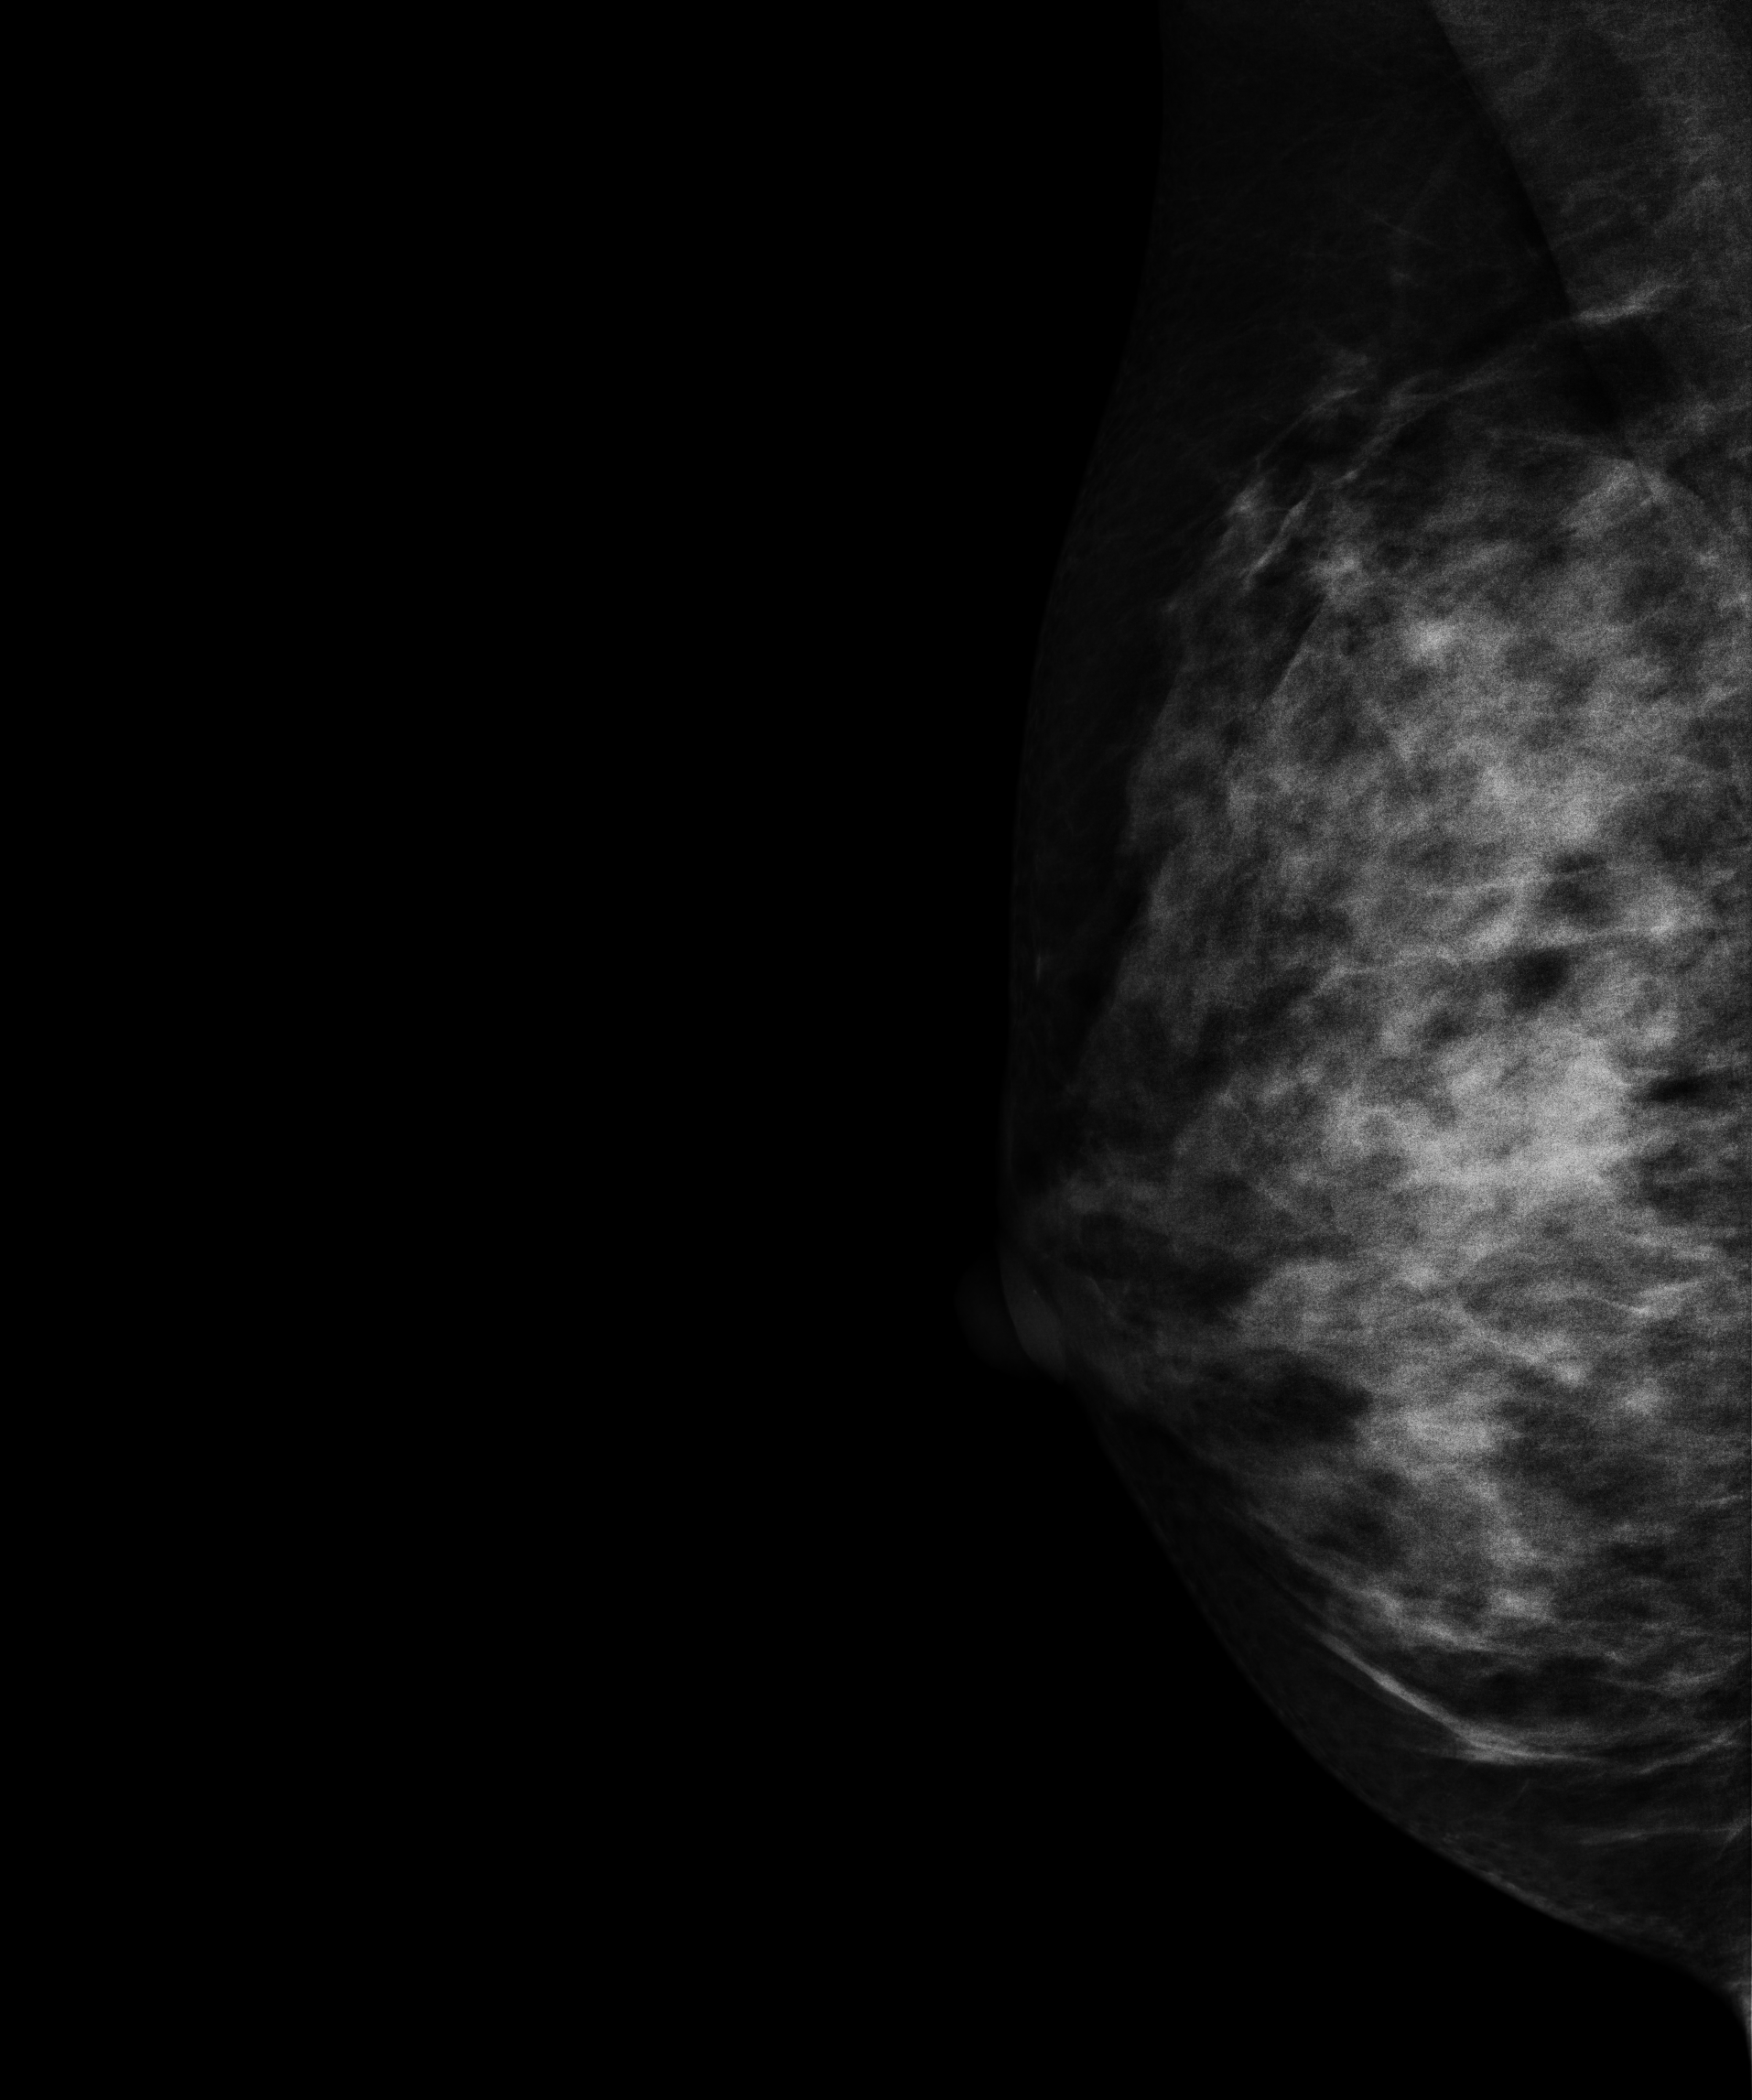
Mammogram — right MLO. 26-year-old patient.
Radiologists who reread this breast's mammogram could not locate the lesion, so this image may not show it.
This breast has a mass, histologically confirmed benign.